Mammogram — right MLO. 33-year-old patient.
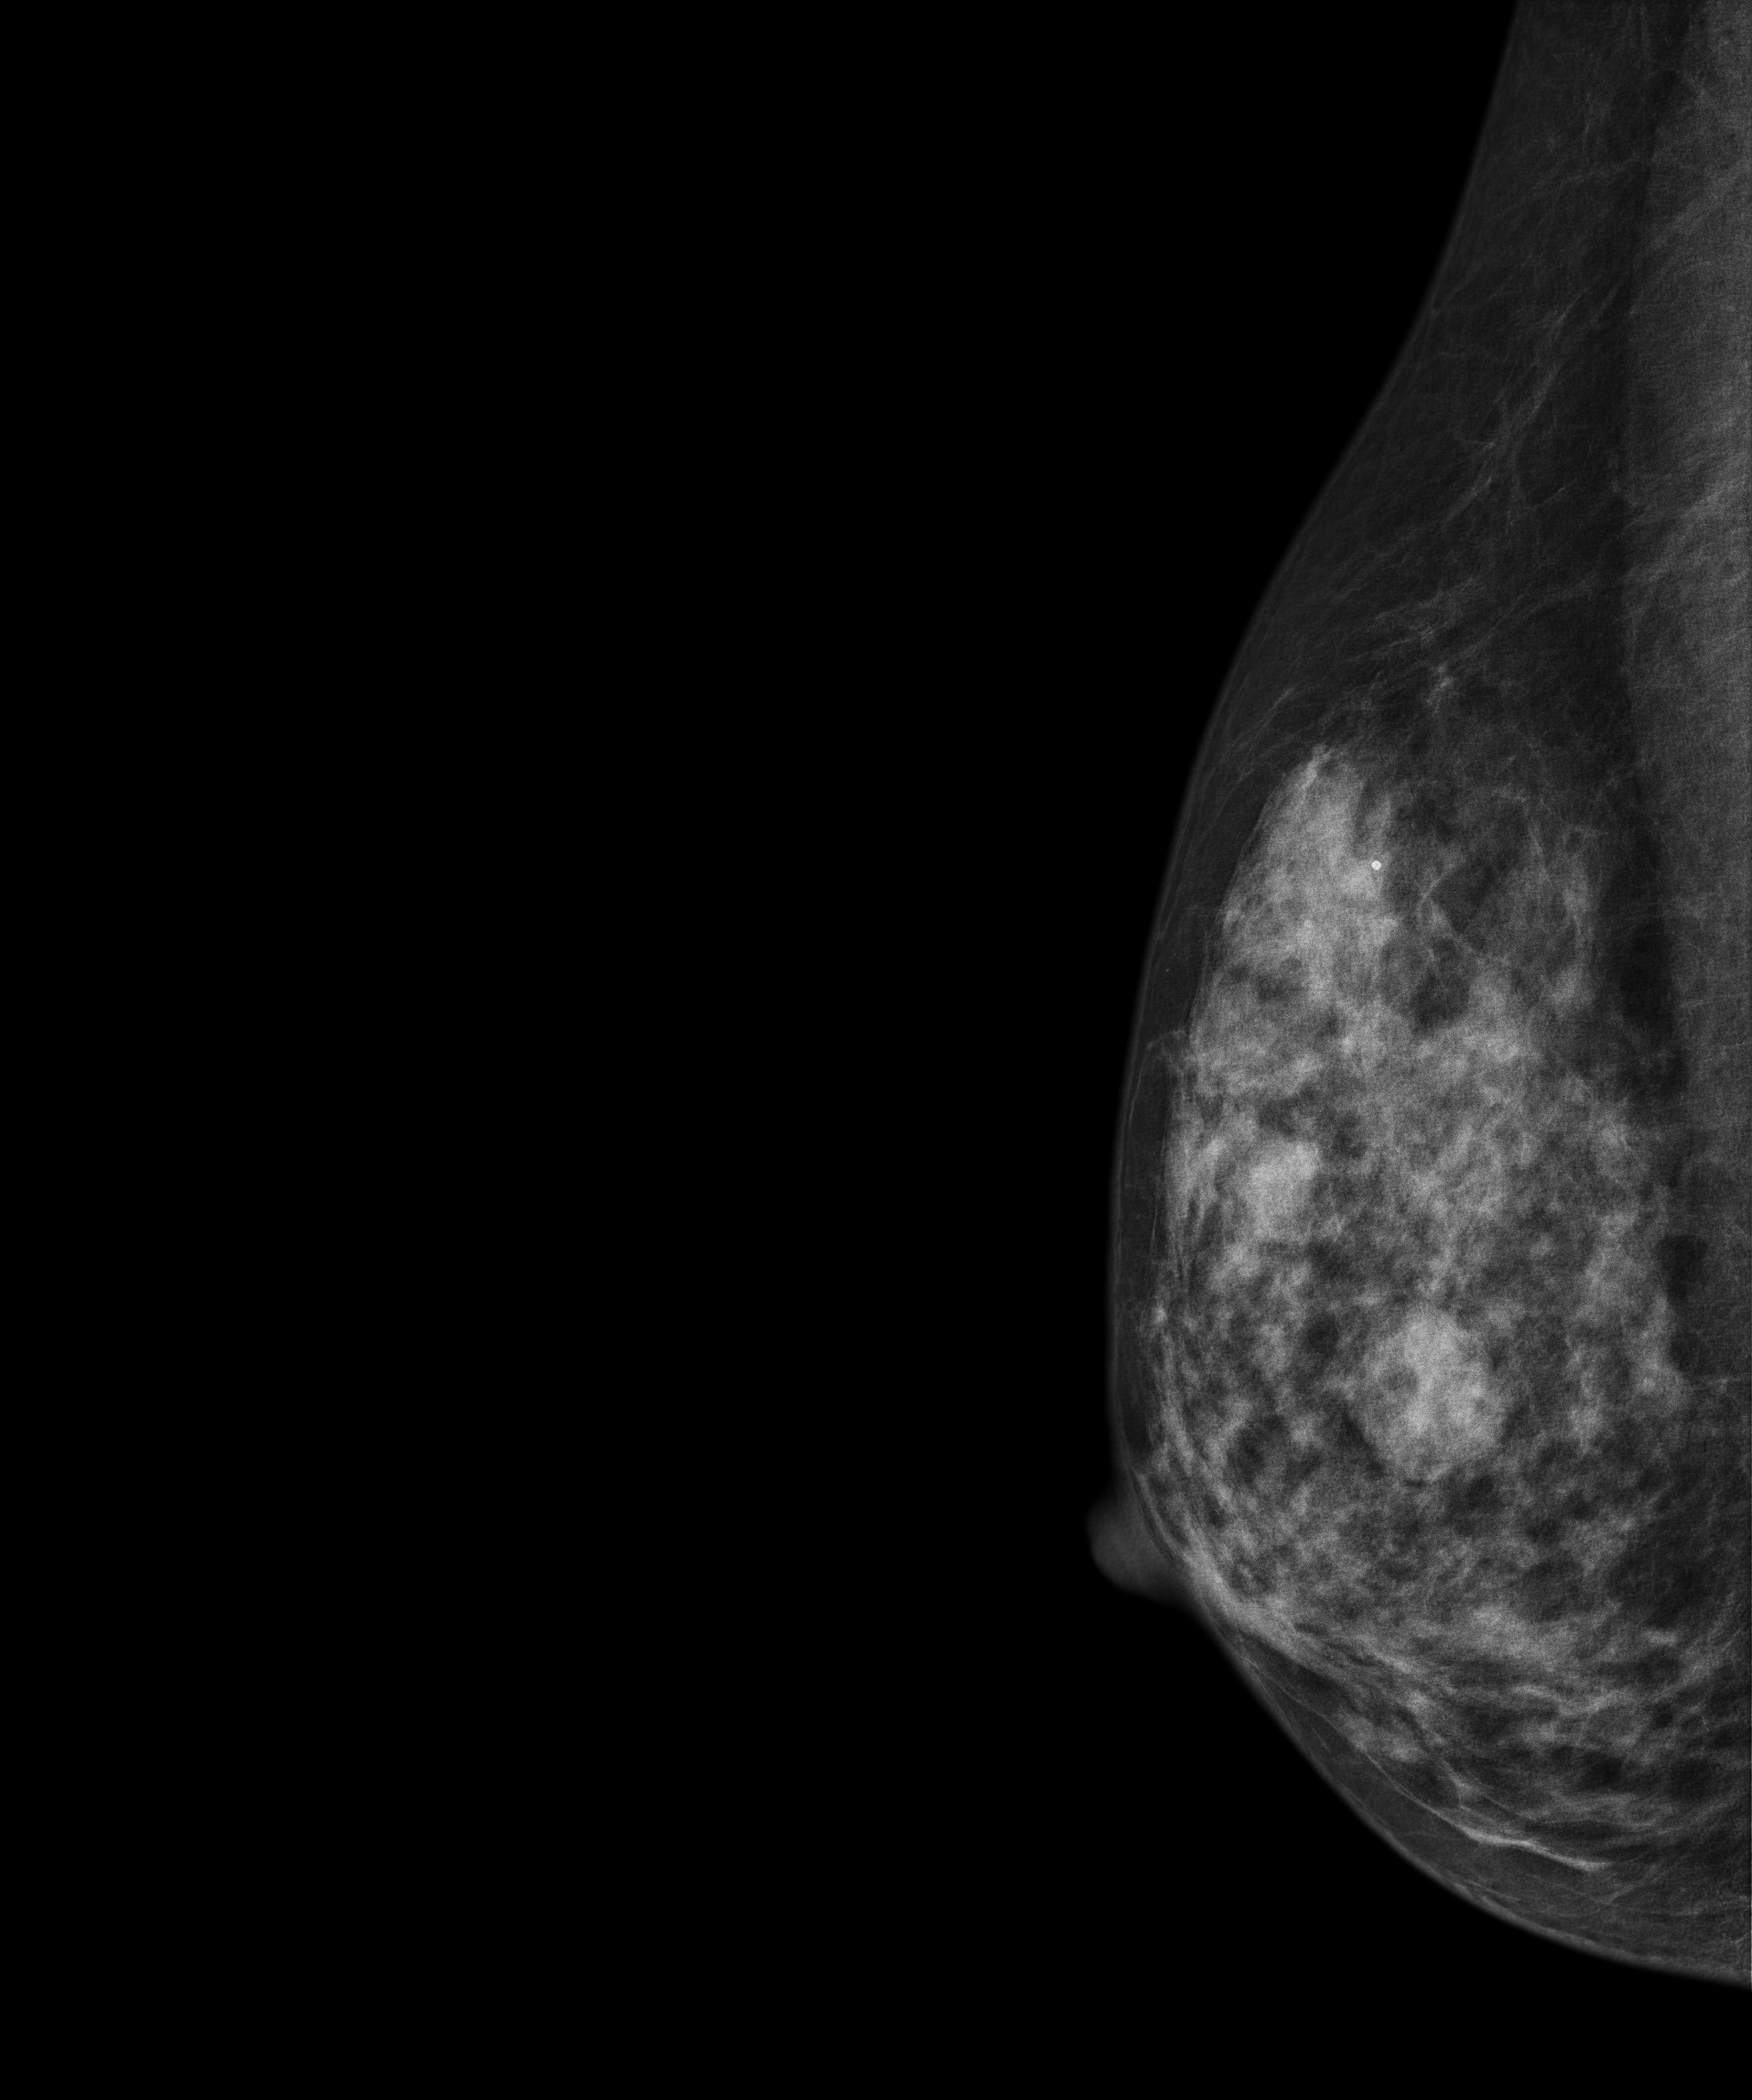
This breast has a mass, biopsy-confirmed benign.